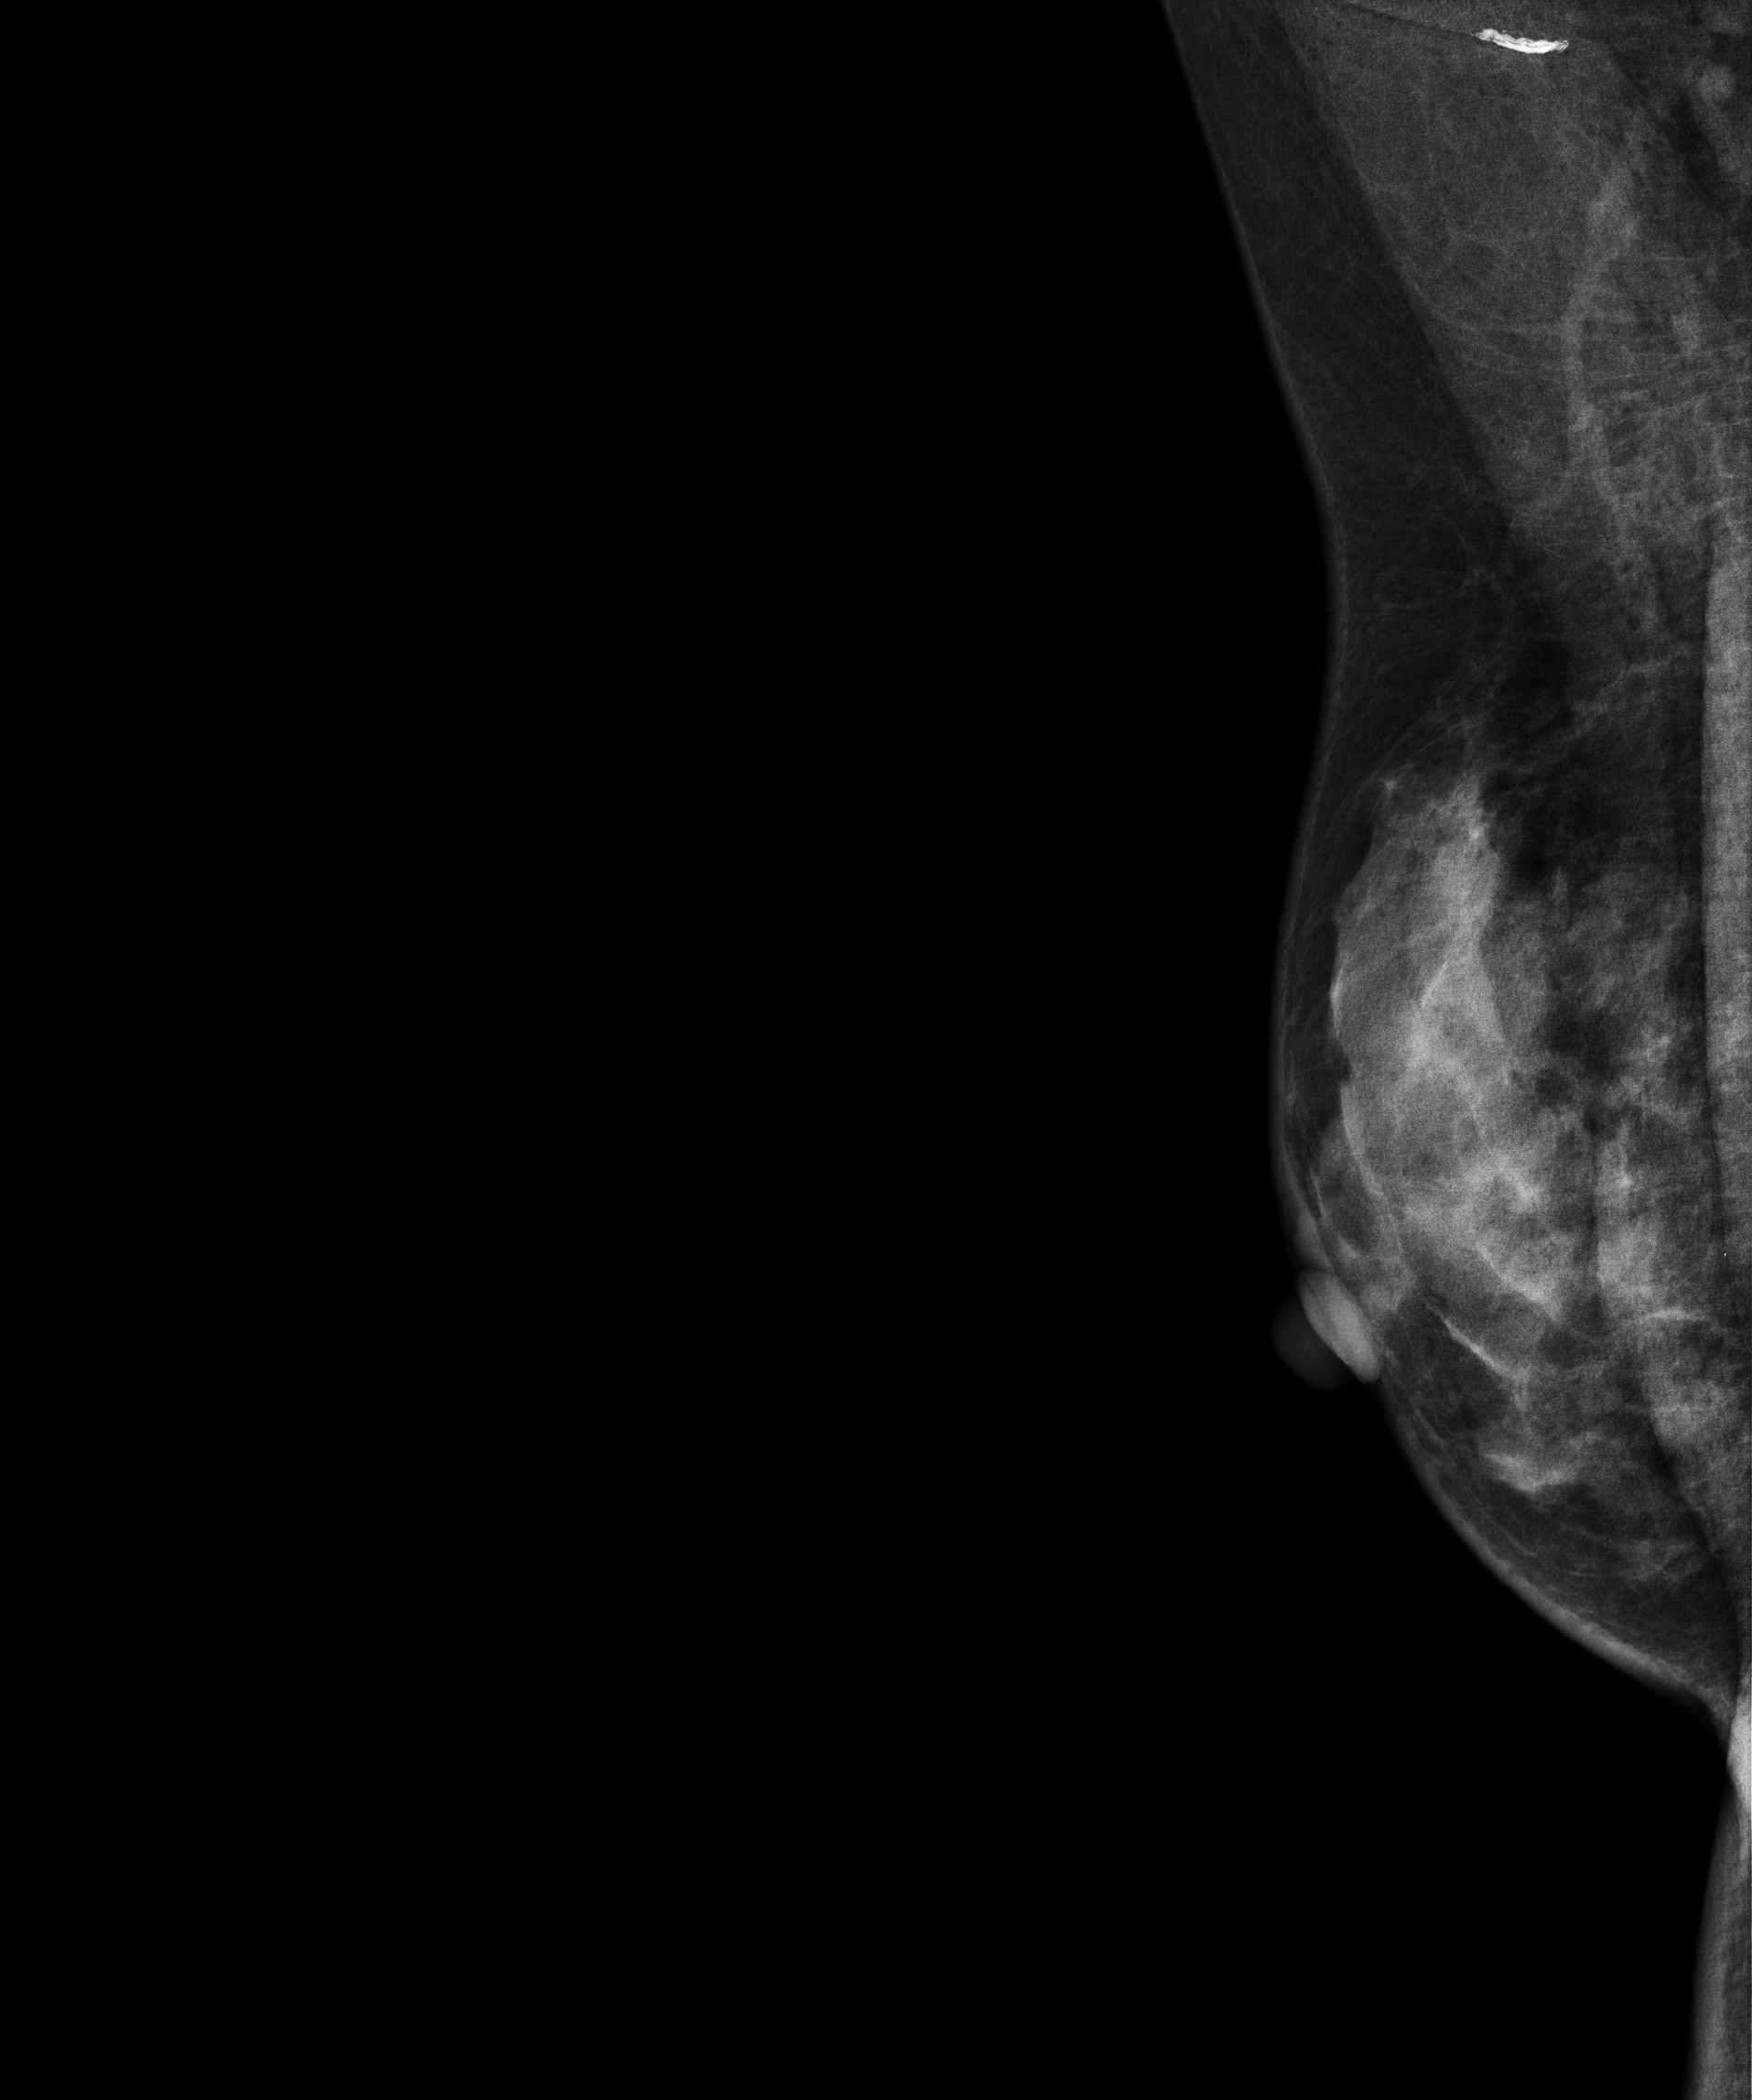
Mammogram — right medio-lateral oblique. Patient age 64.
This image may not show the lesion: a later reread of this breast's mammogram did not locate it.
This breast has a mass, pathology-confirmed malignant. Molecular subtype: luminal B.